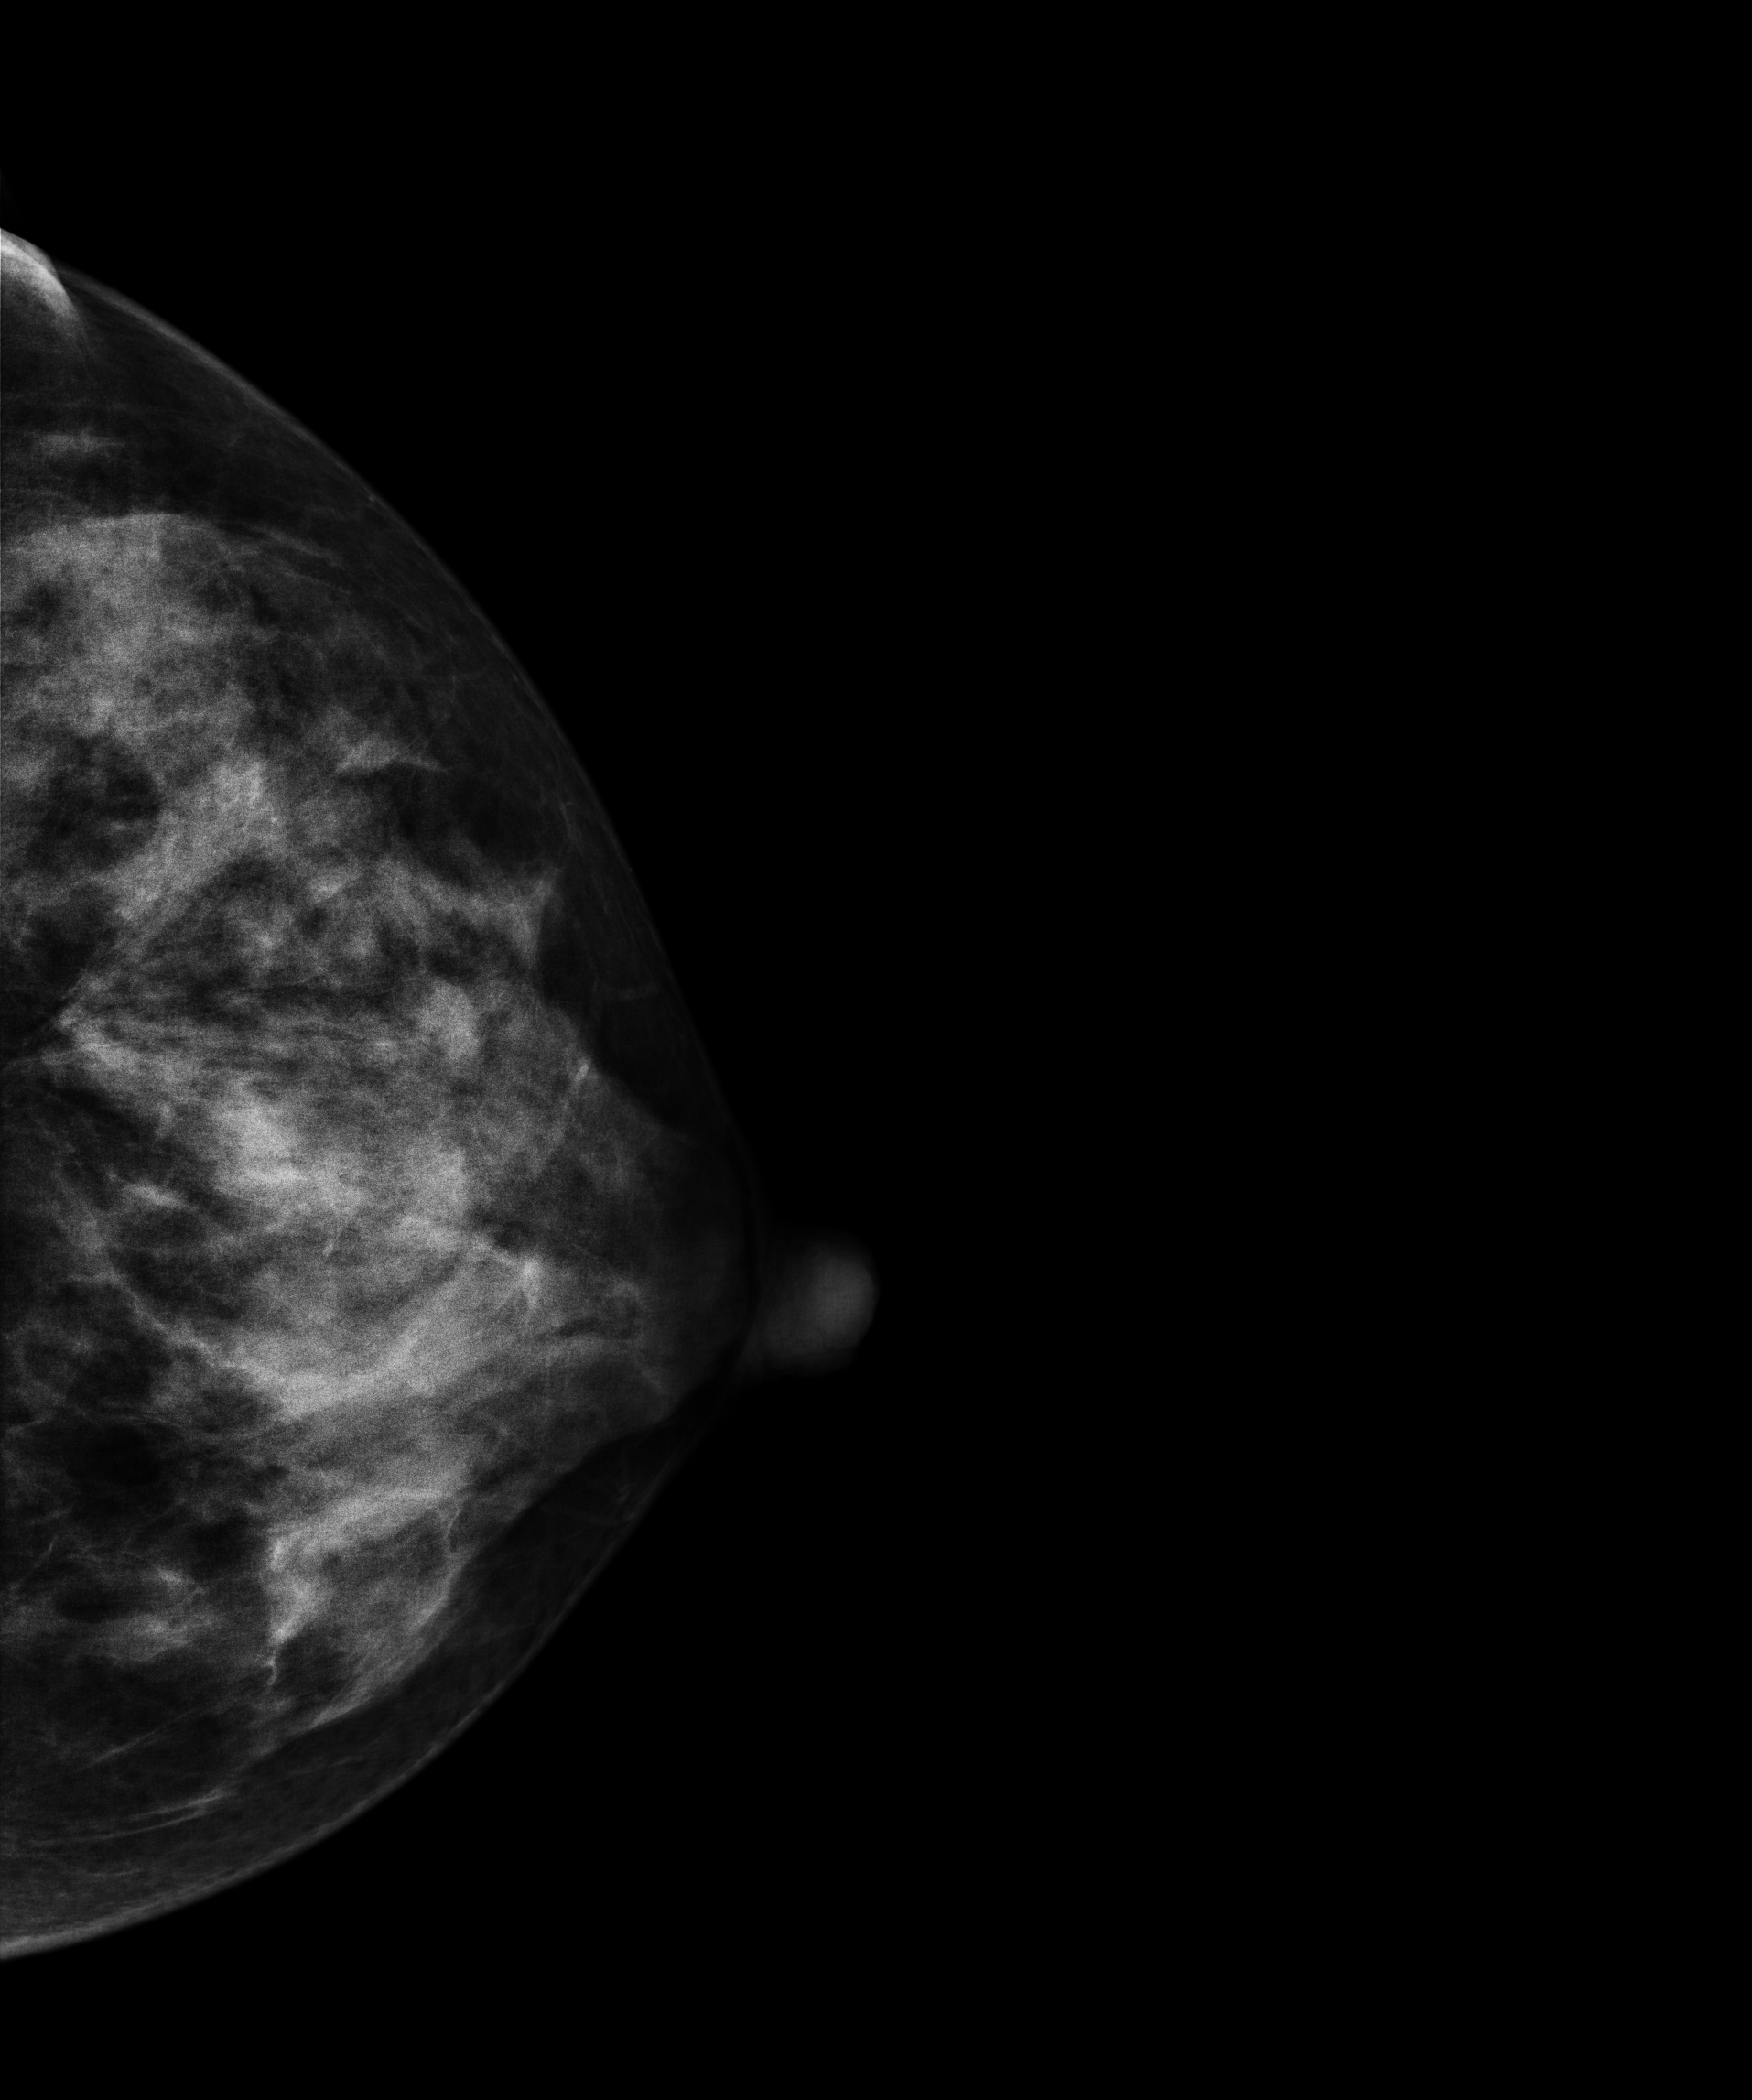
CC mammogram of the left breast. 41 y/o patient.
Contralateral breast — no documented abnormality on this side.